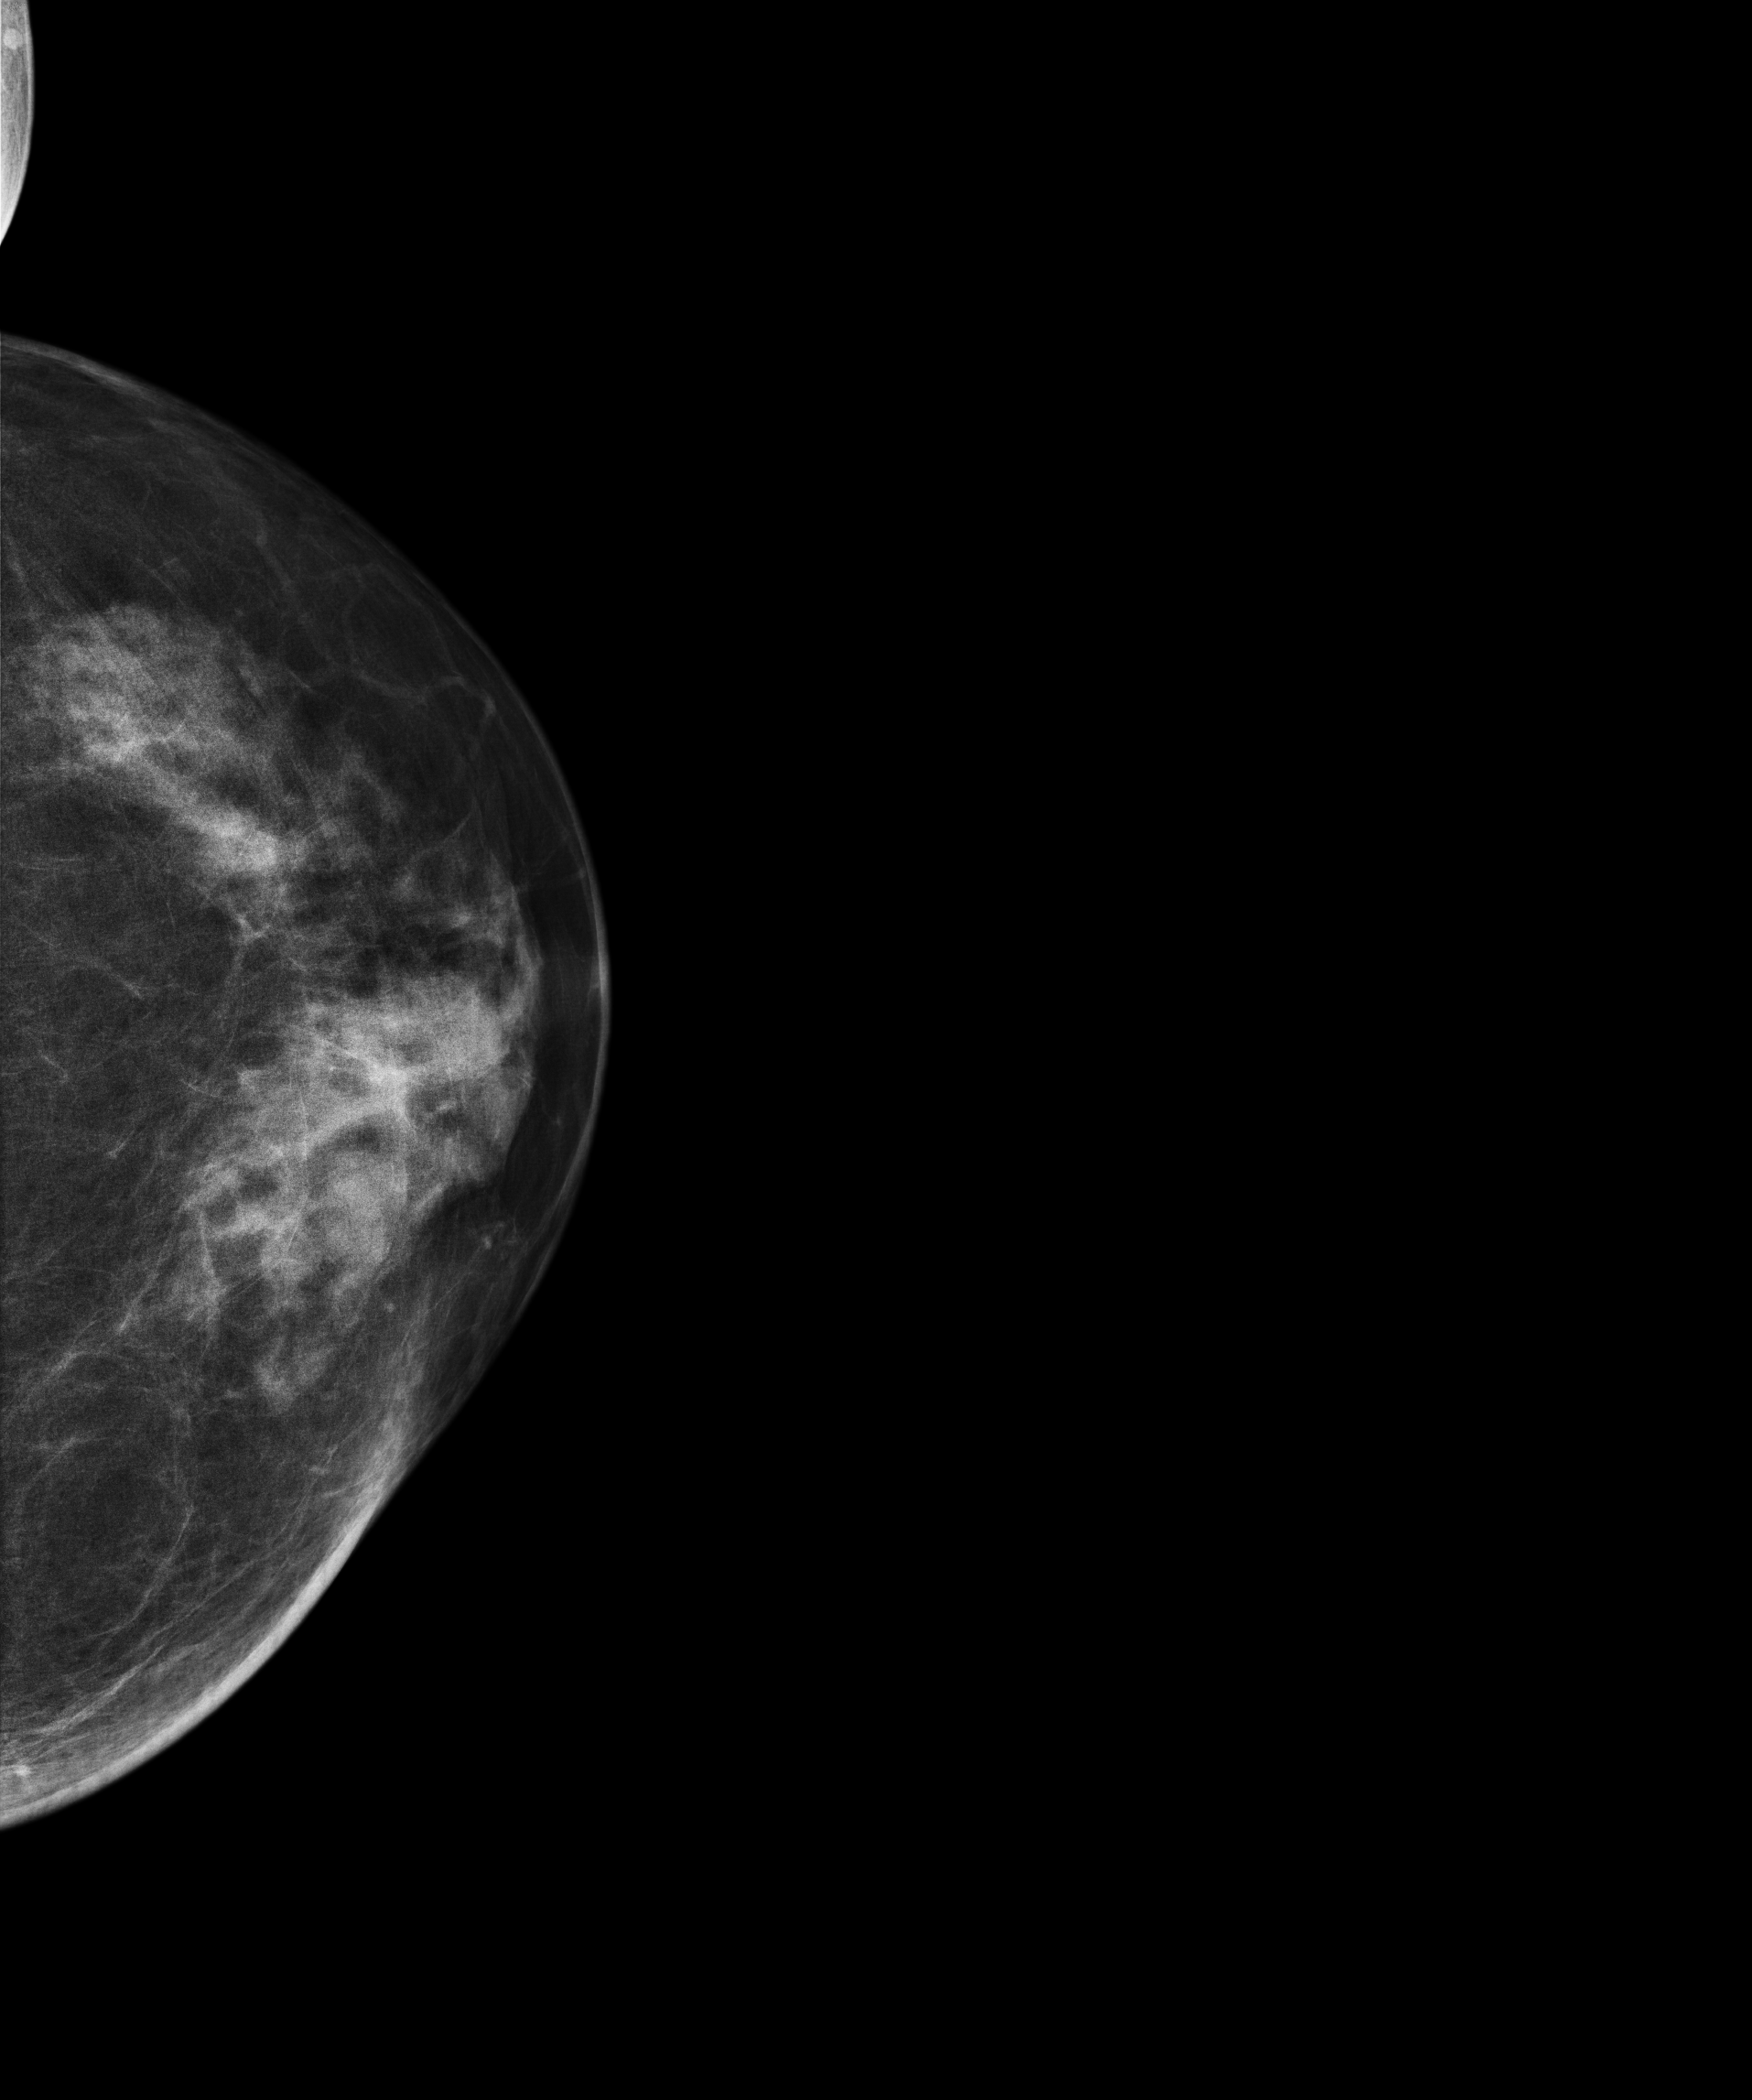
Mammogram — left CC. 64-year-old patient.
Contralateral breast — no documented abnormality on this side.